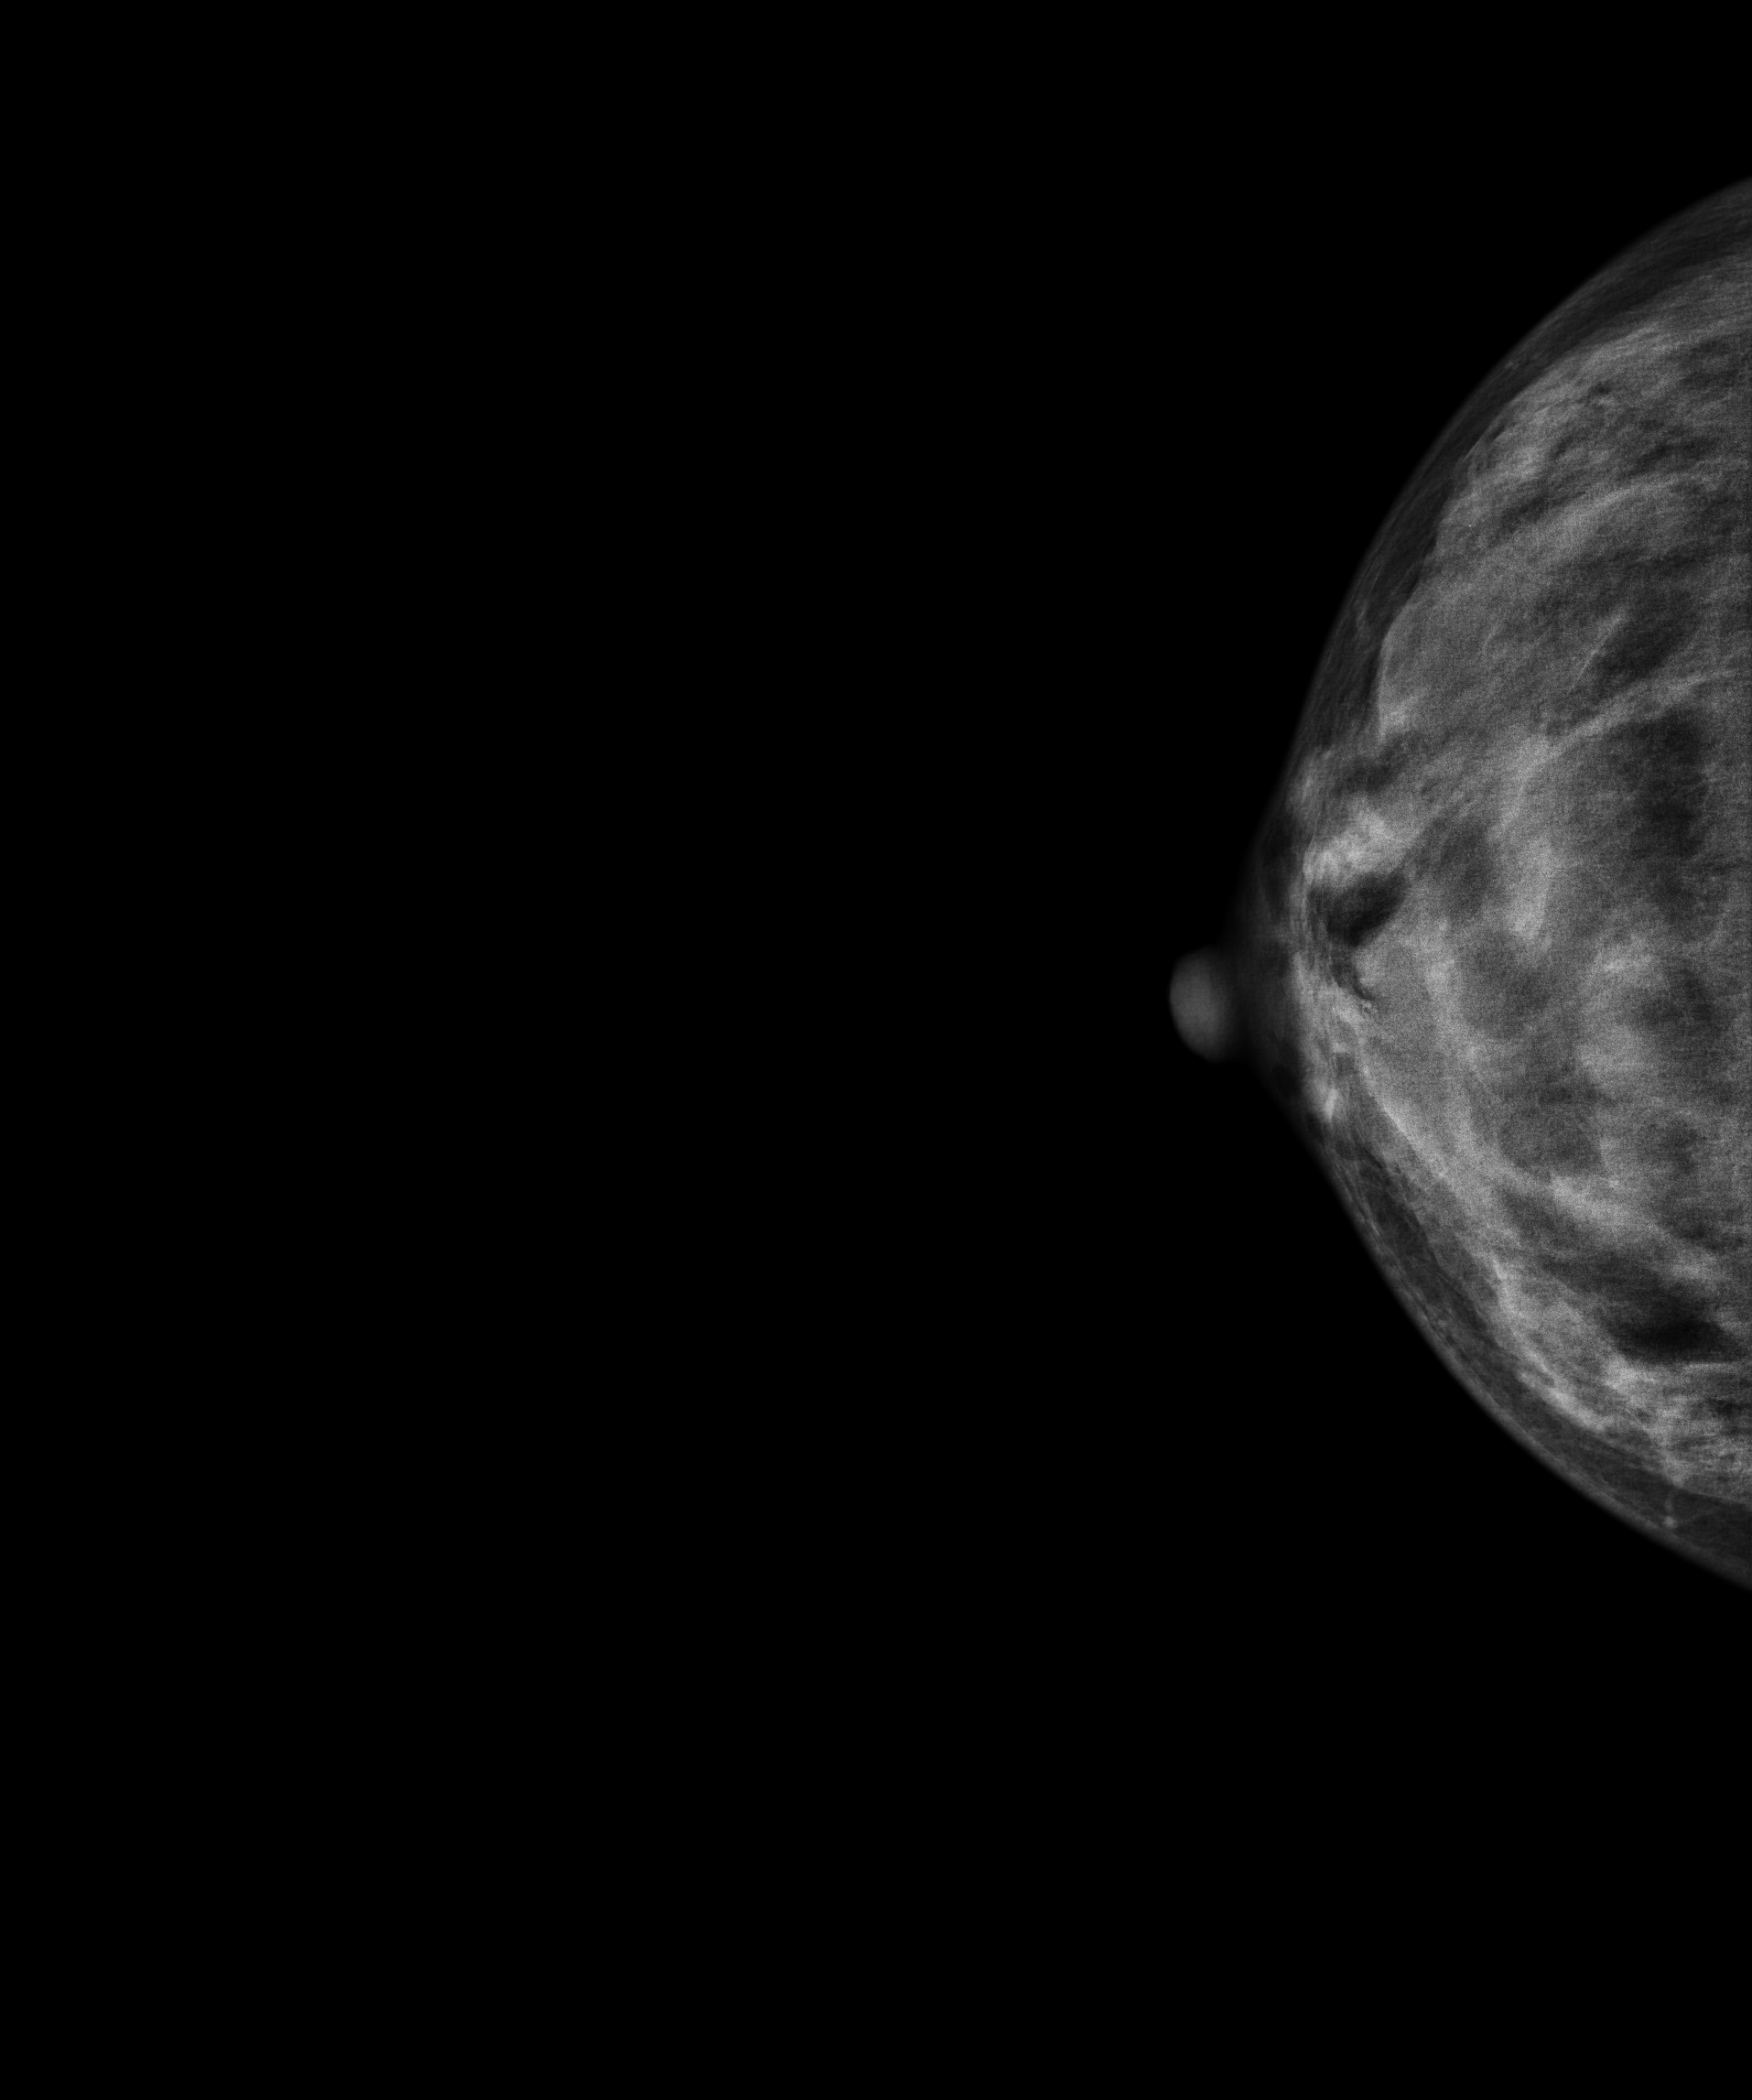
CC mammogram of the right breast. 26-year-old patient.
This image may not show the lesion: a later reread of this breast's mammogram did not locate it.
This breast has a mass and calcifications, histologically confirmed benign.